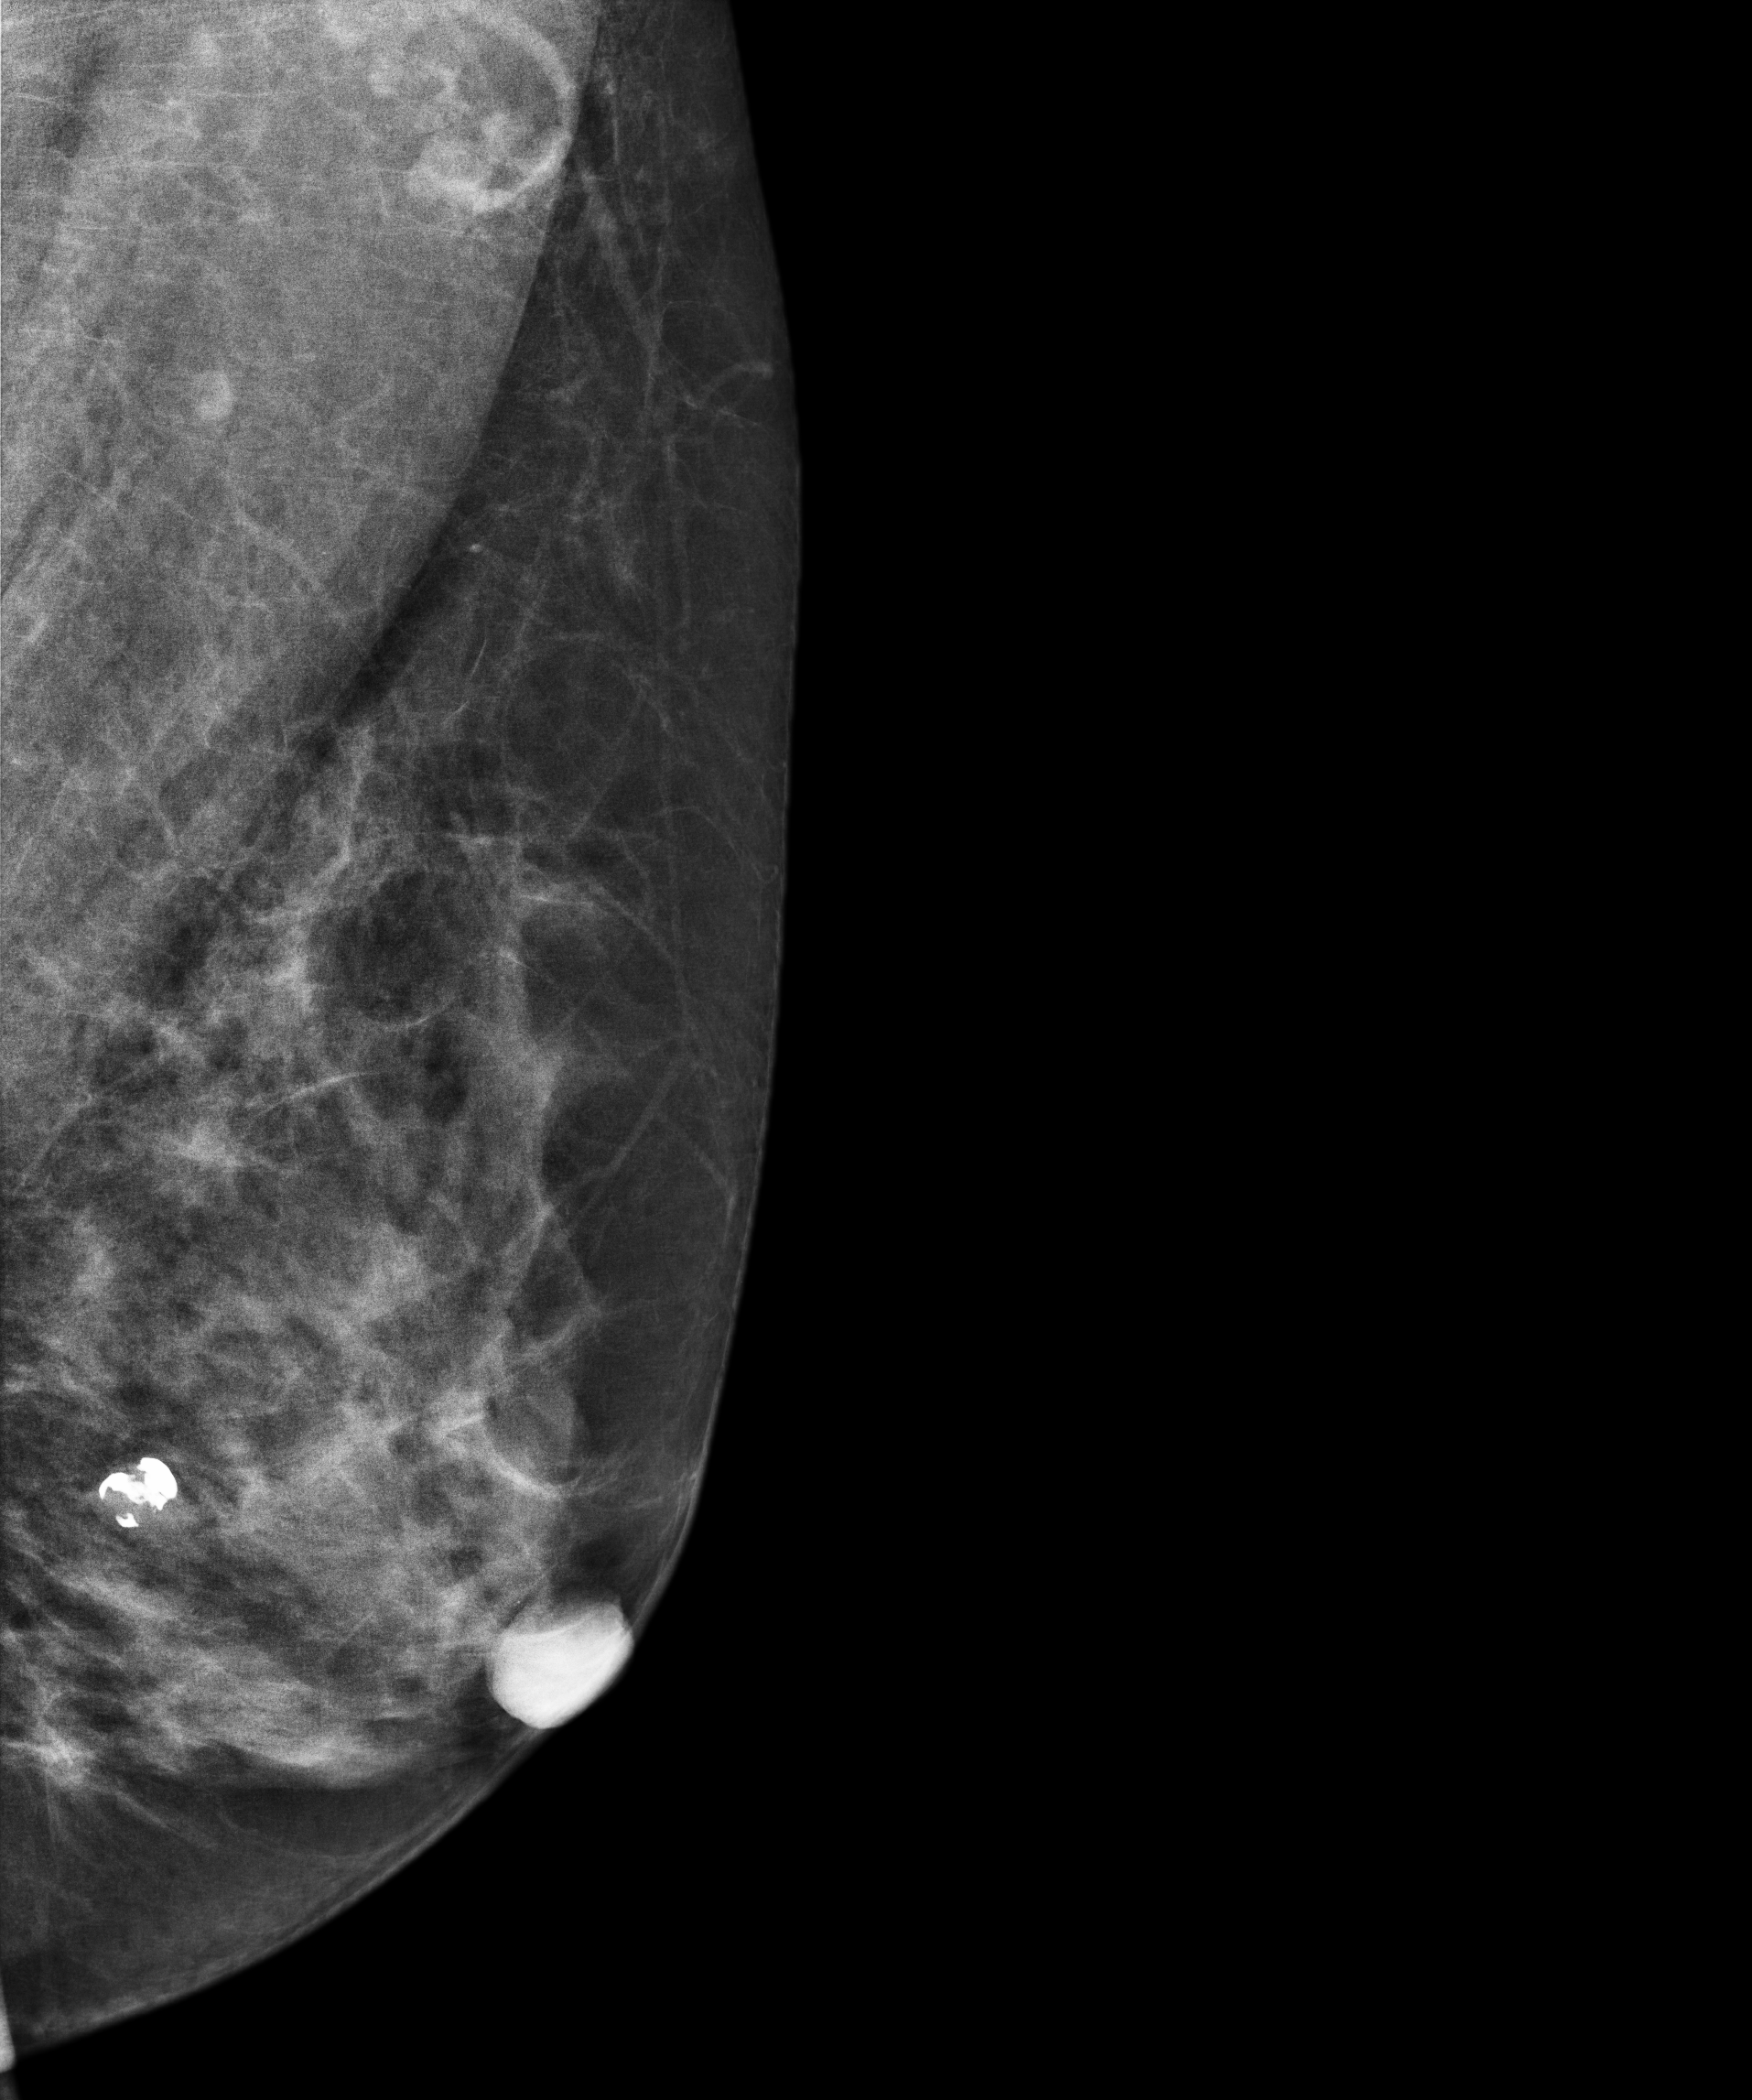
Mammogram, left breast, MLO view. 48 y/o patient.
This breast has a mass and calcifications, pathology-confirmed benign.